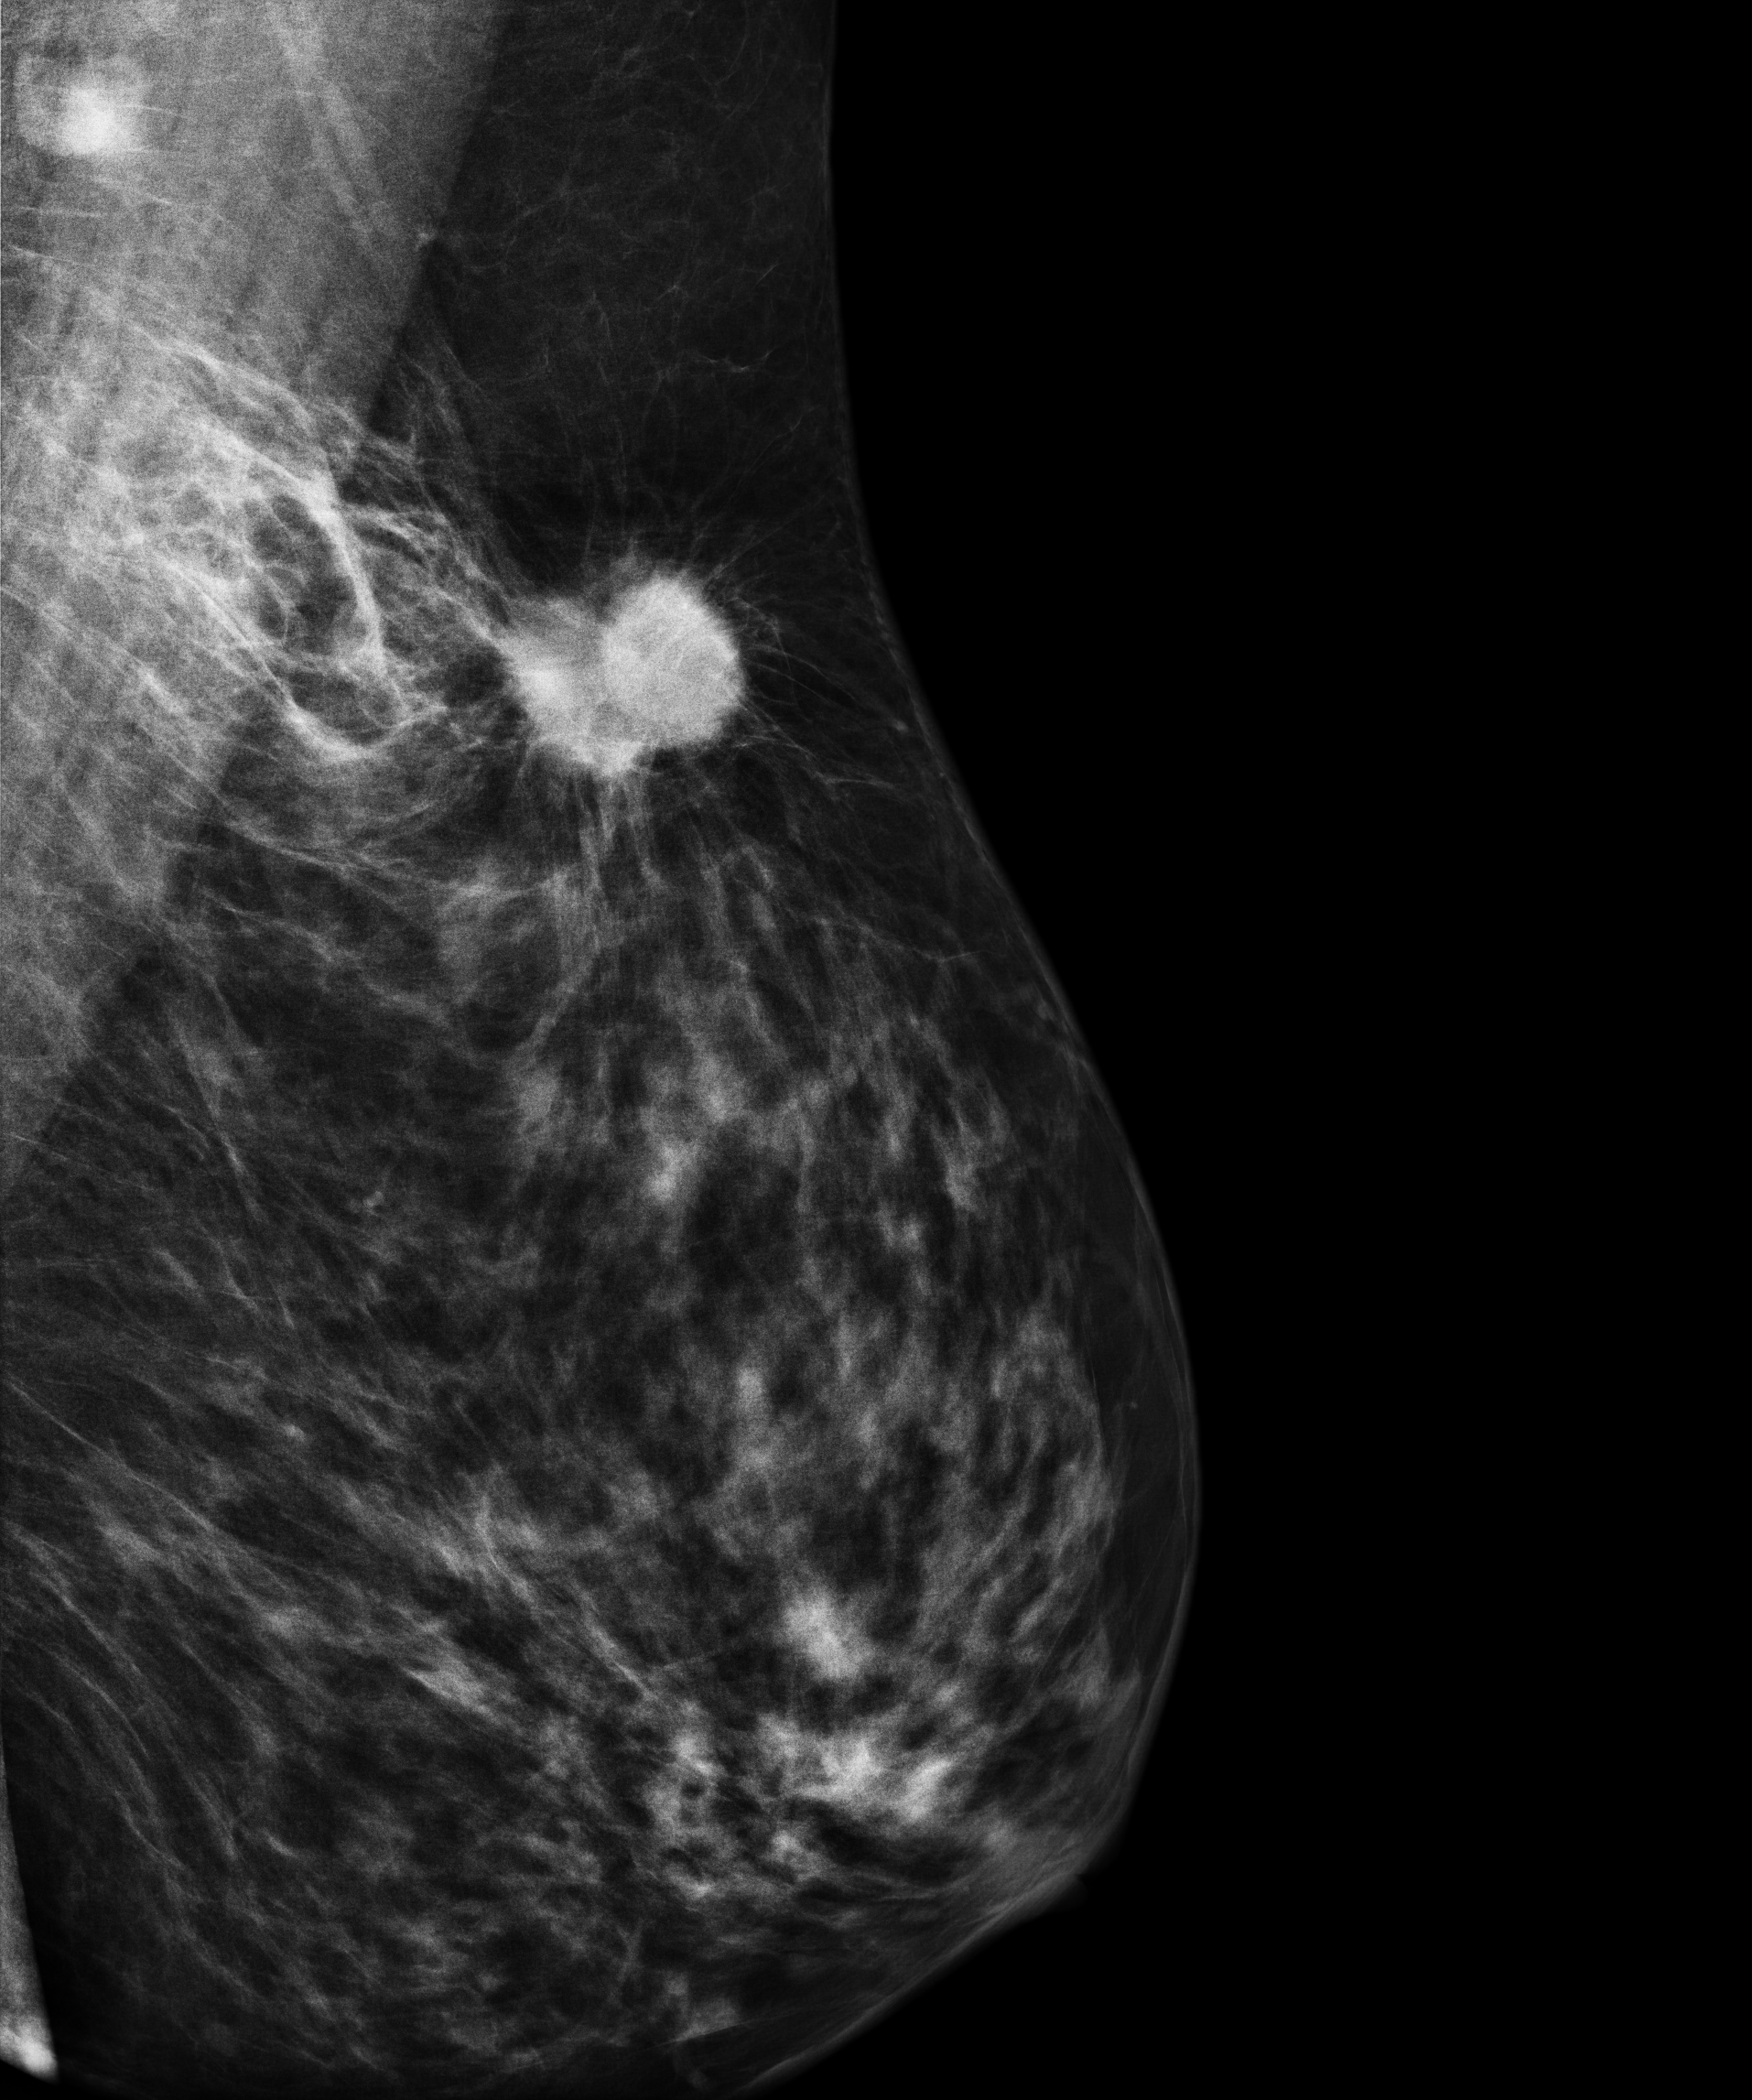
Digital mammography. Left breast, medio-lateral oblique projection. 58-year-old patient.
This breast has a mass, pathology-confirmed malignant.